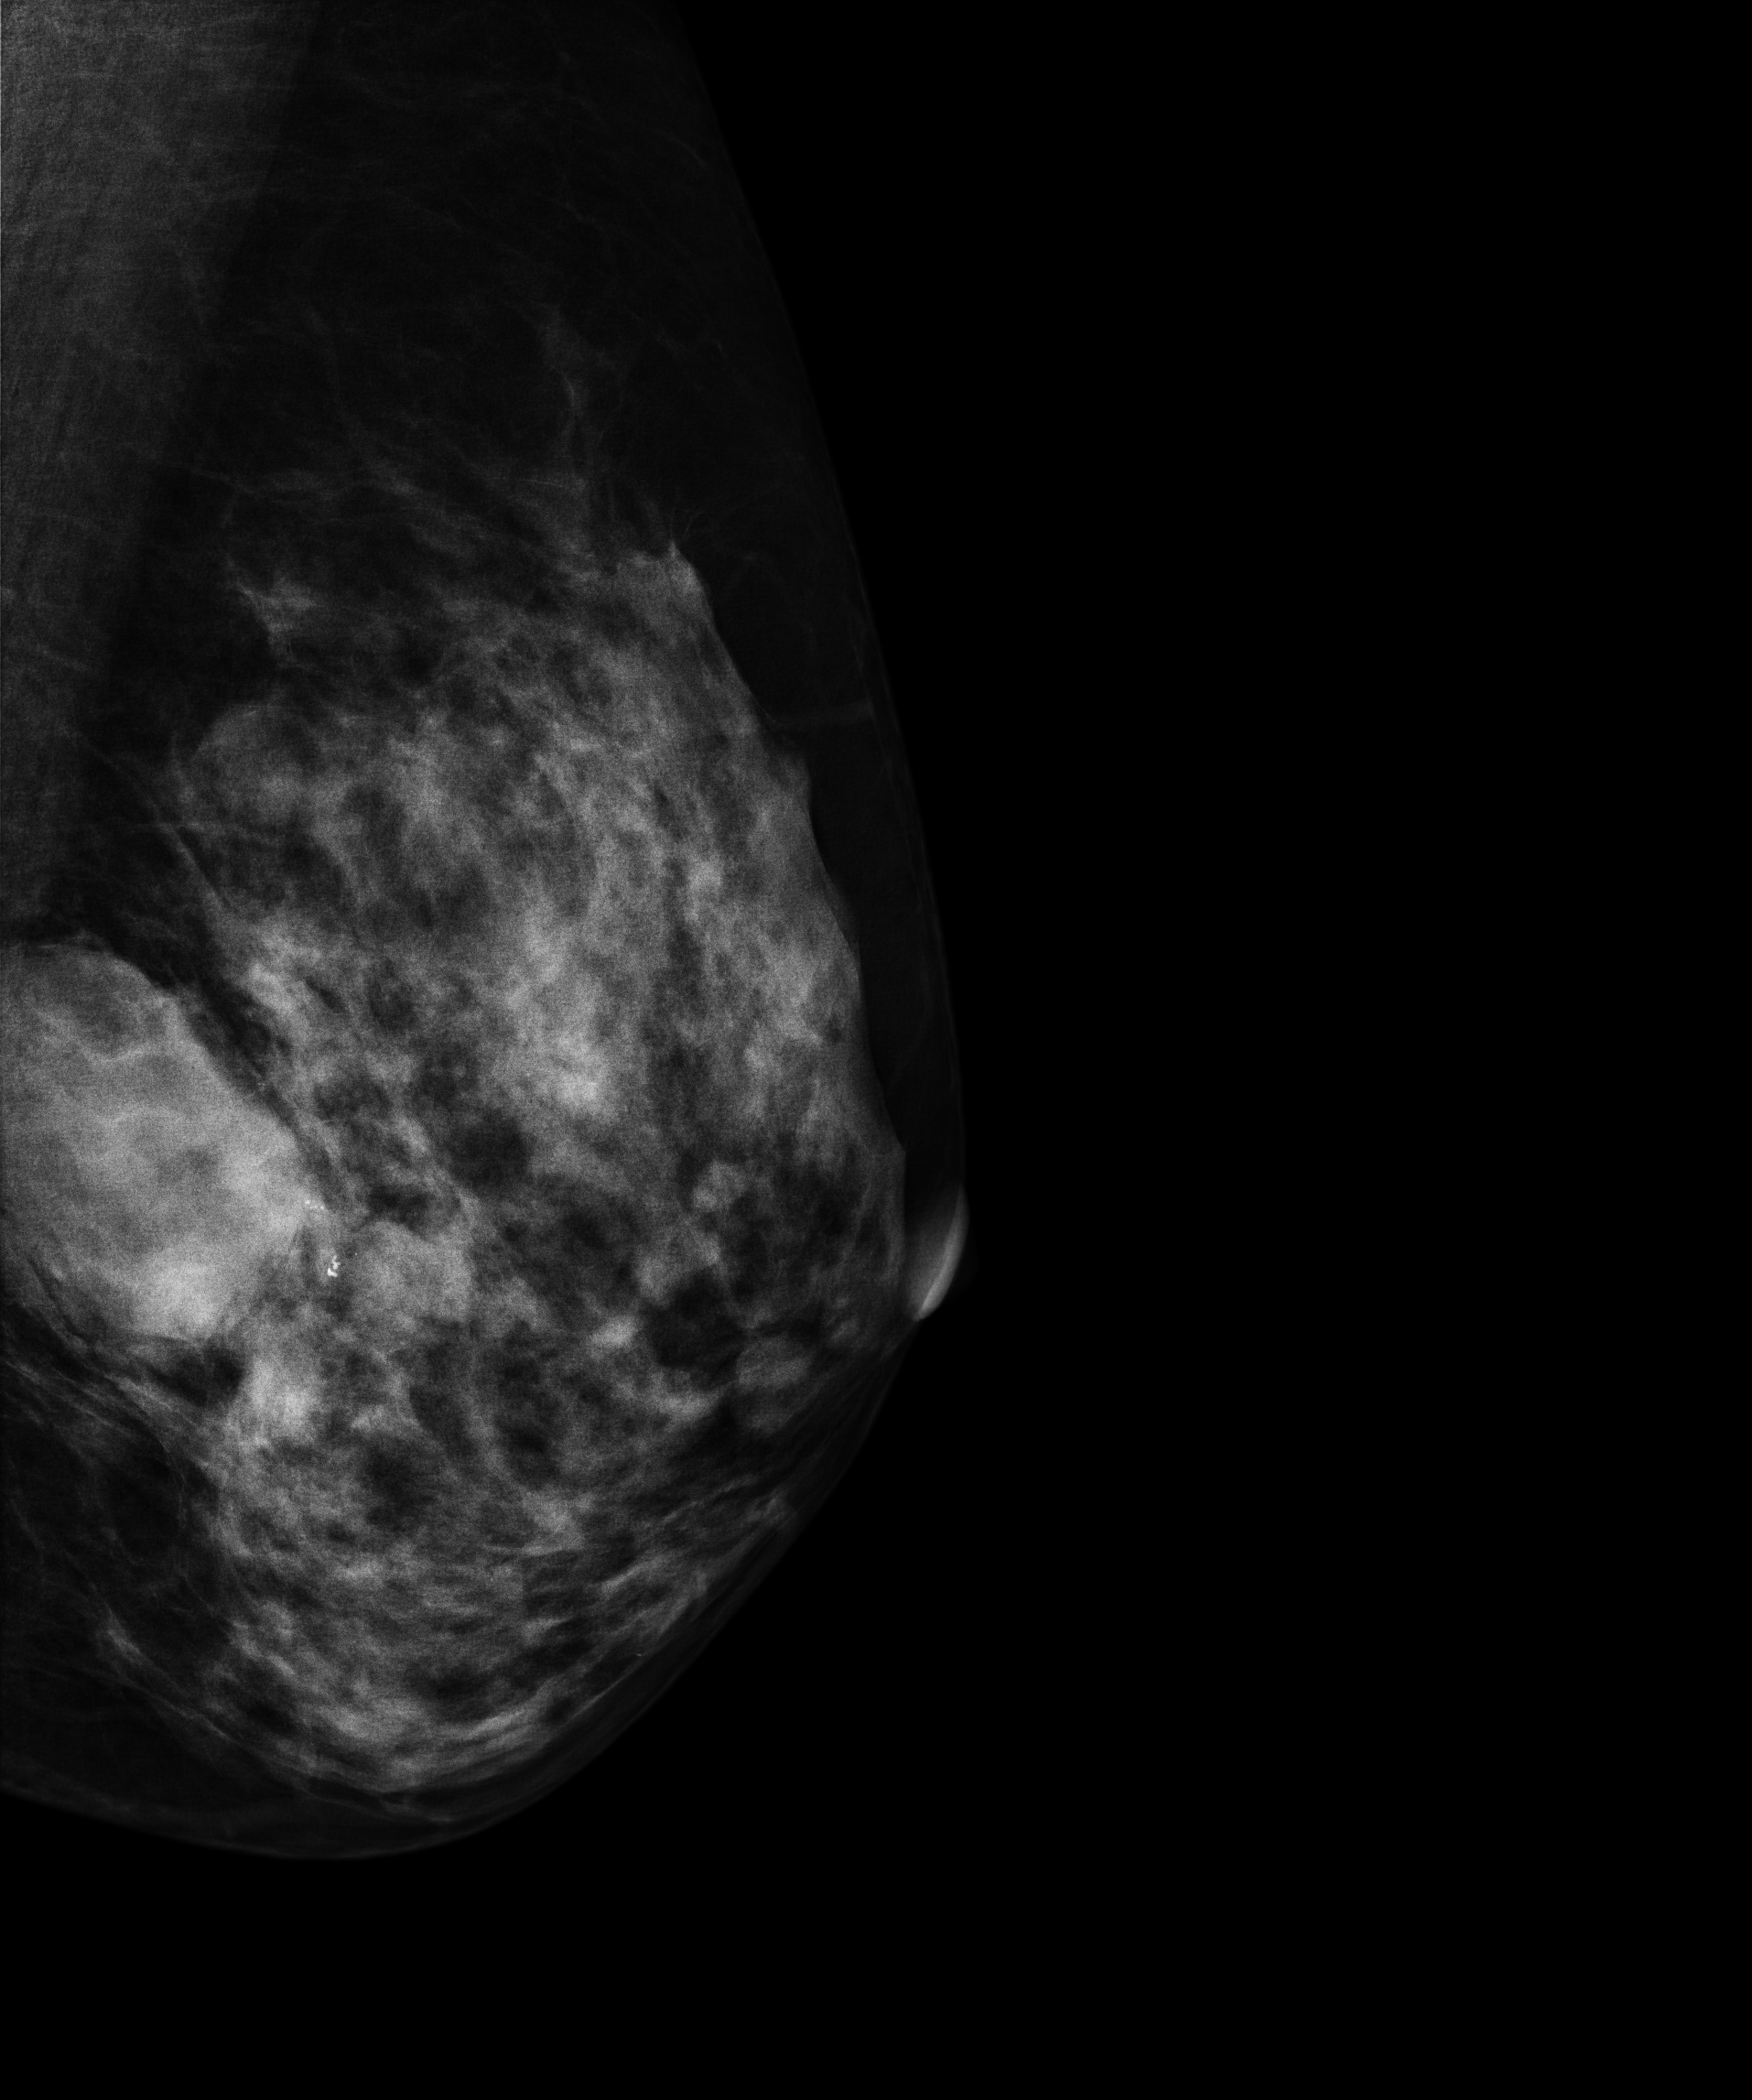
Medio-lateral oblique mammogram of the left breast. 46 y/o patient.
This breast has a mass and calcifications, biopsy-confirmed benign.